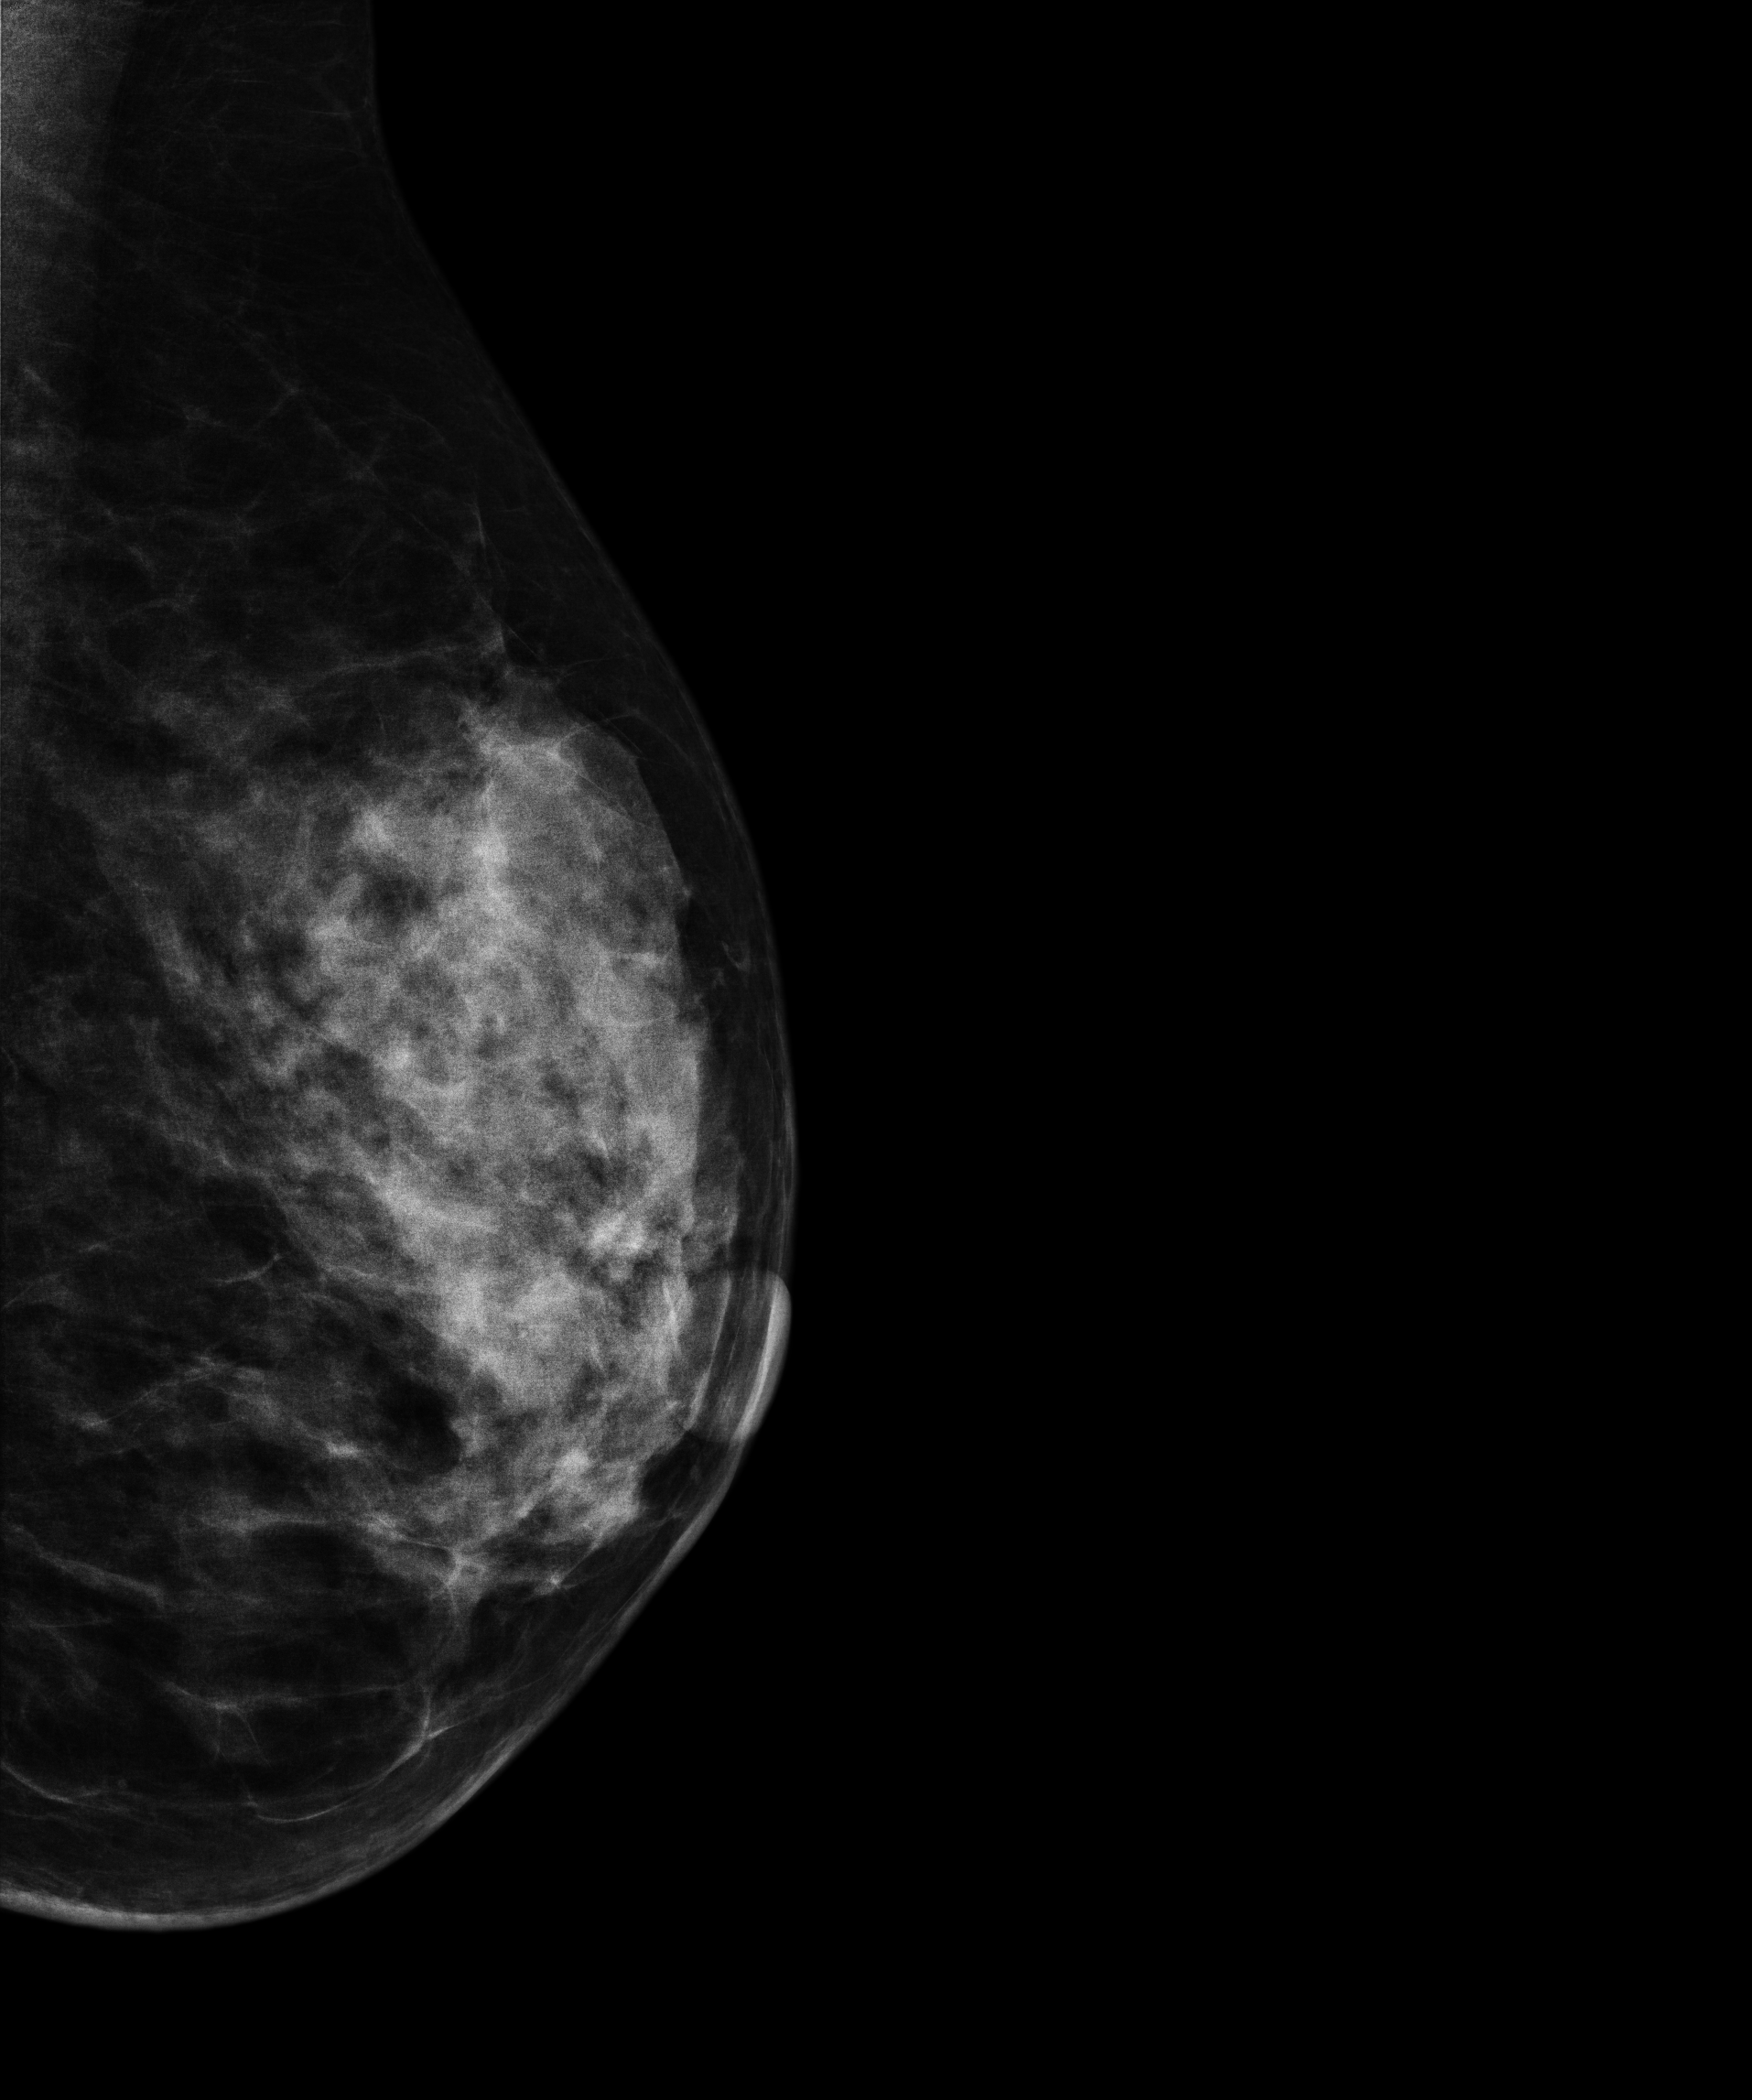
Digital mammography. Left breast, medio-lateral oblique projection. Patient age 41.
Contralateral breast — no documented abnormality on this side.